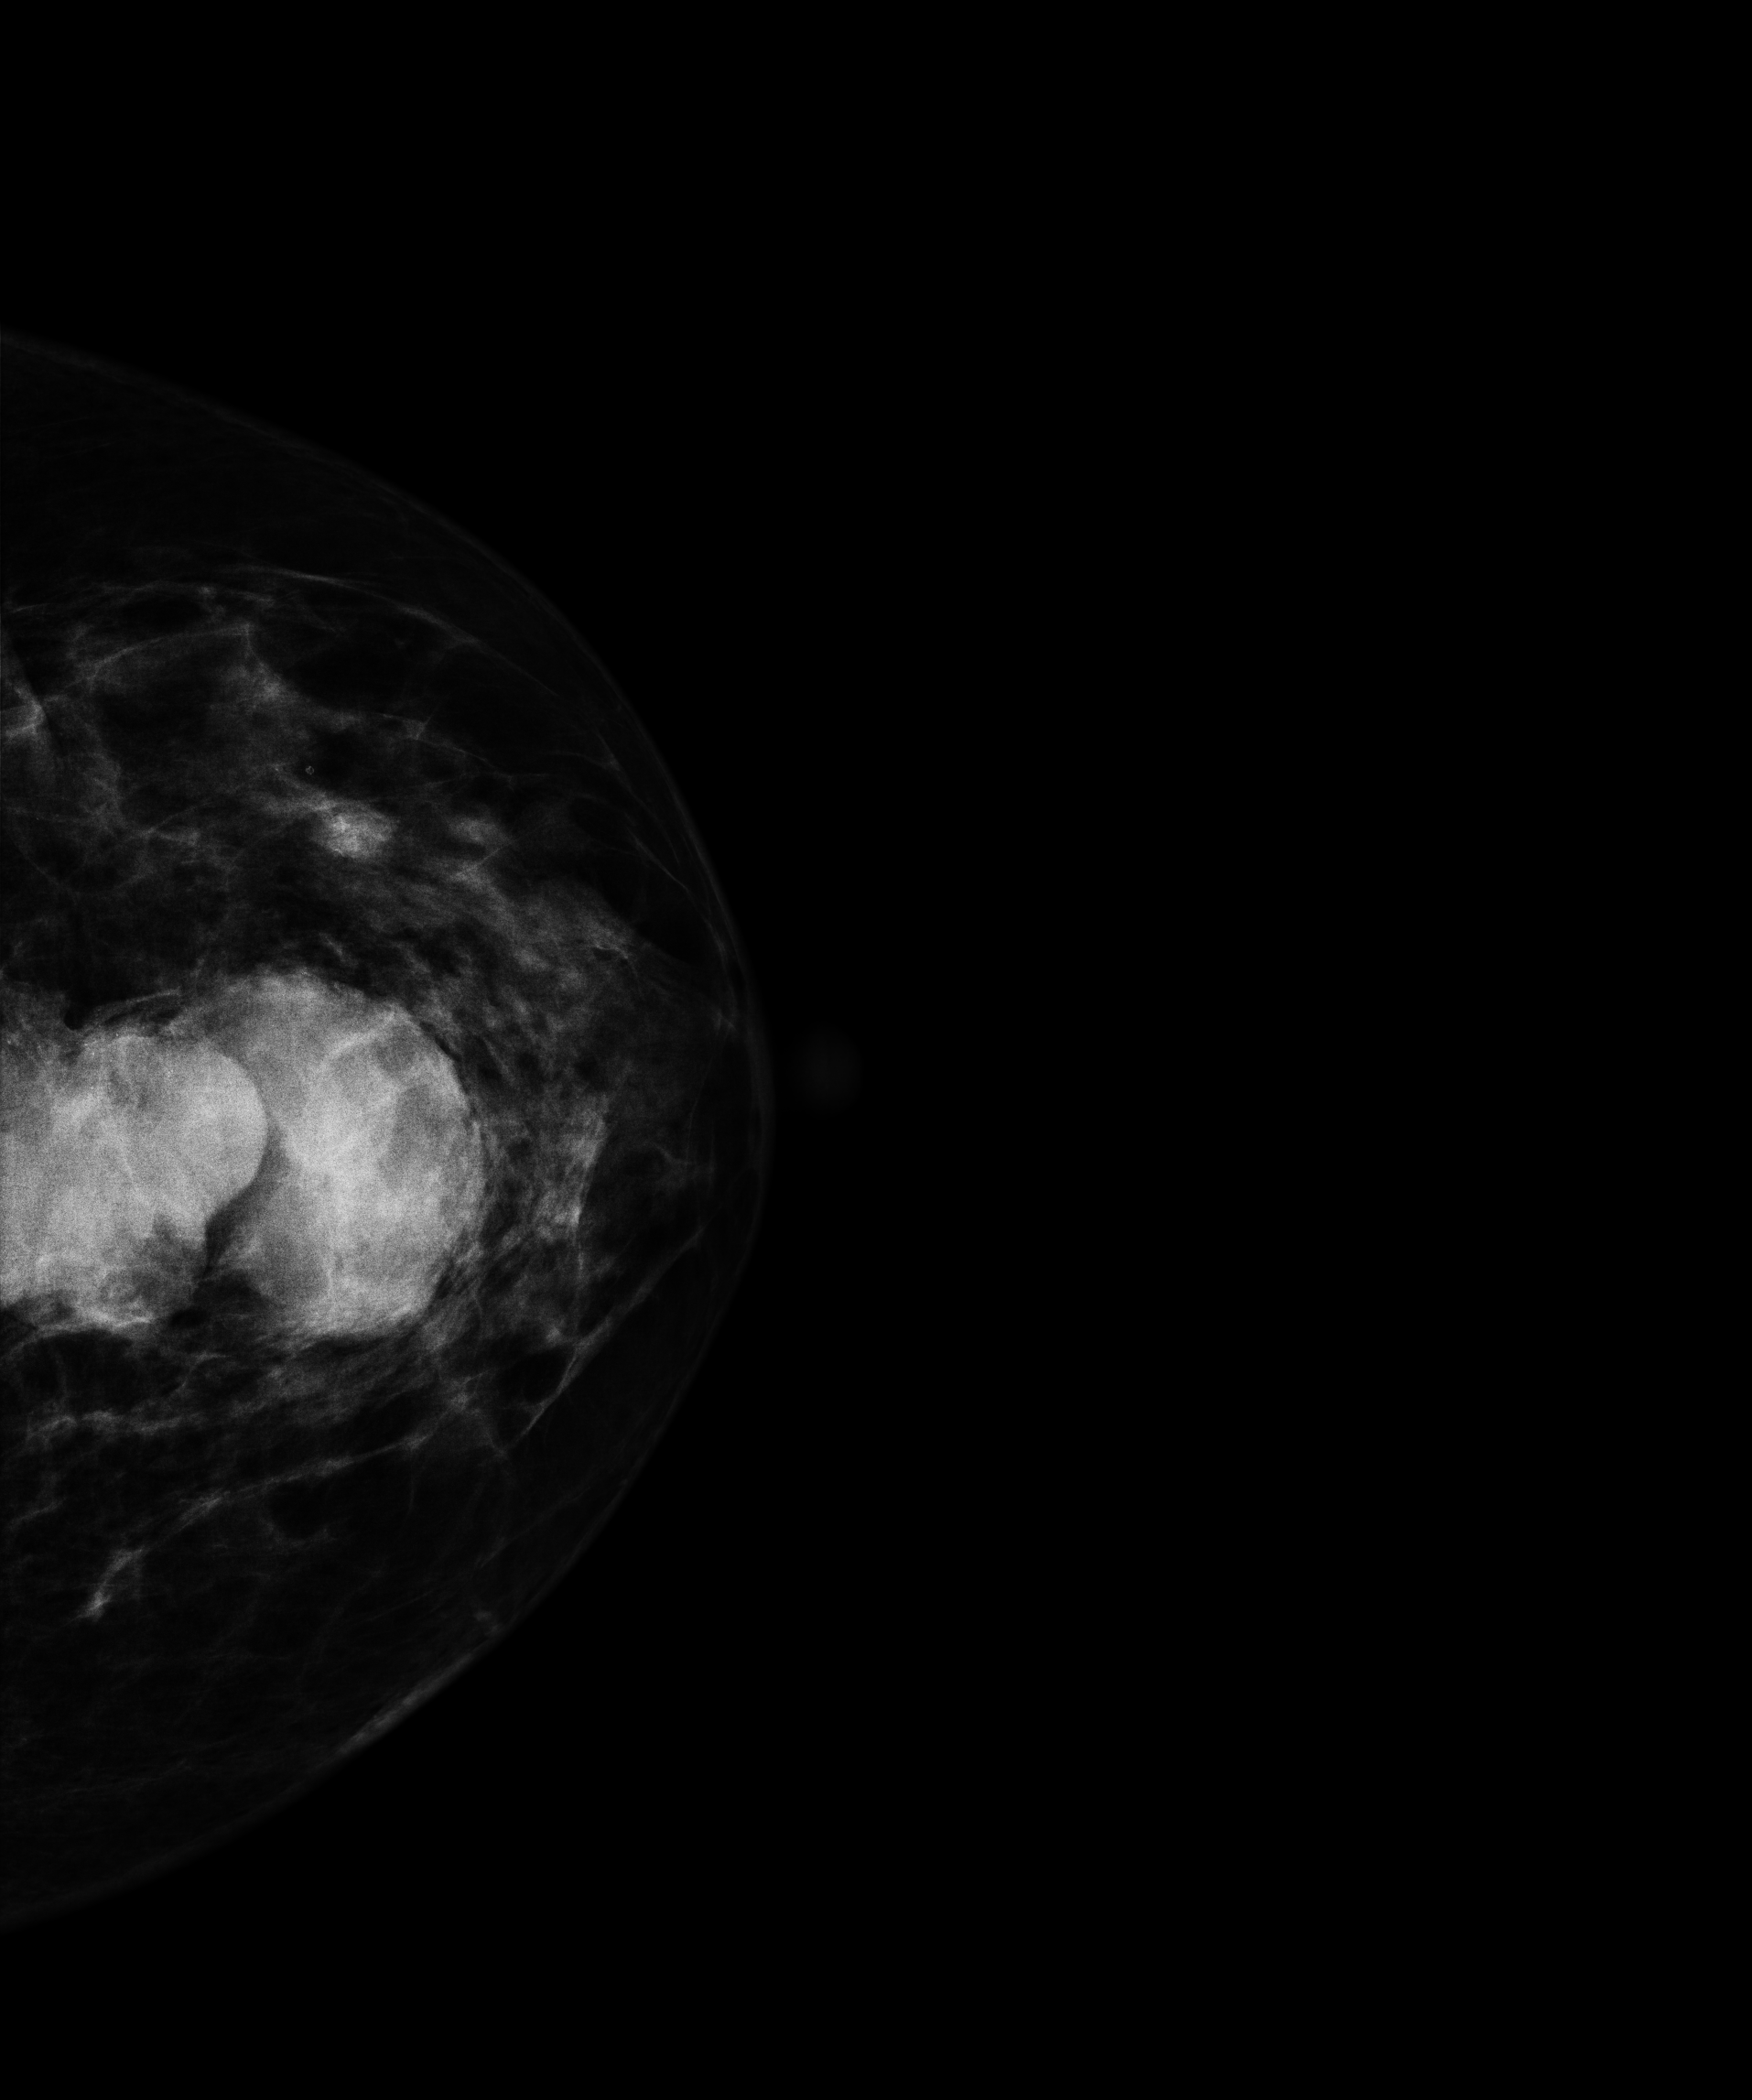
Digital mammography. Left breast, cranio-caudal projection. Patient age 48.
This breast has a mass, biopsy-confirmed malignant. Molecular subtype: luminal B.